Mammogram, right breast, medio-lateral oblique view. Patient age 45.
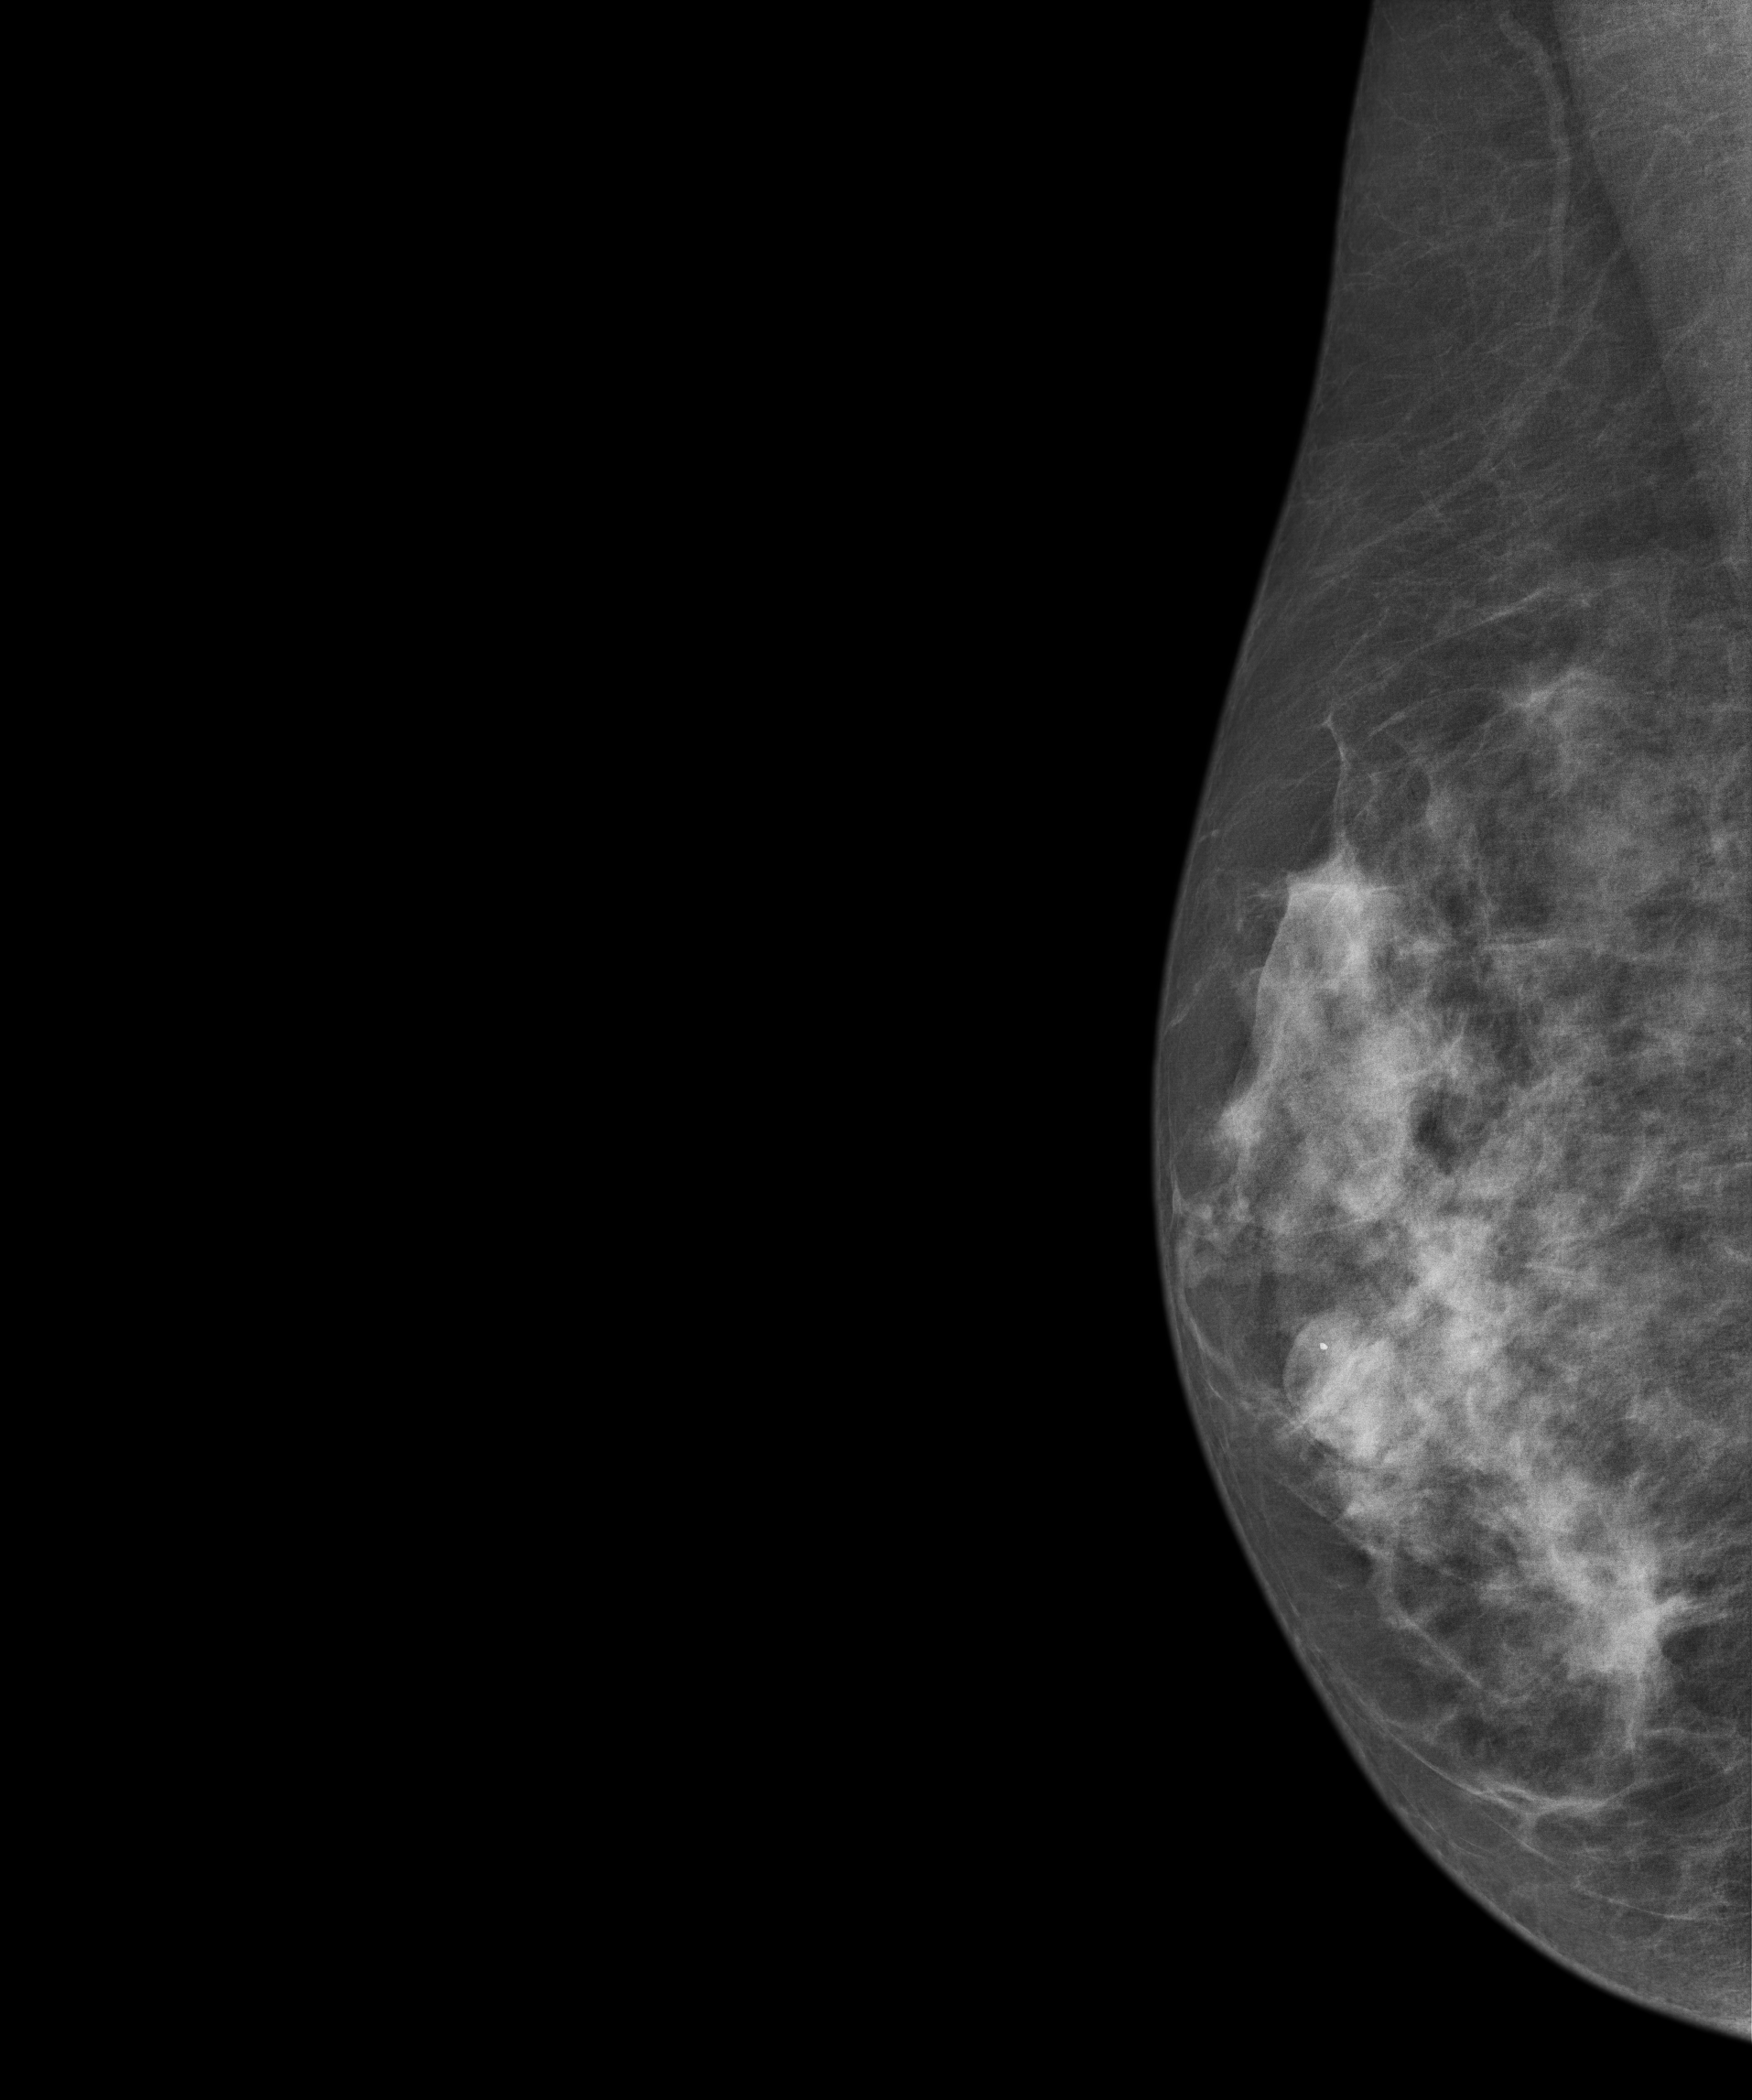
This breast has a mass, biopsy-proven malignant. Molecular subtype: luminal B.